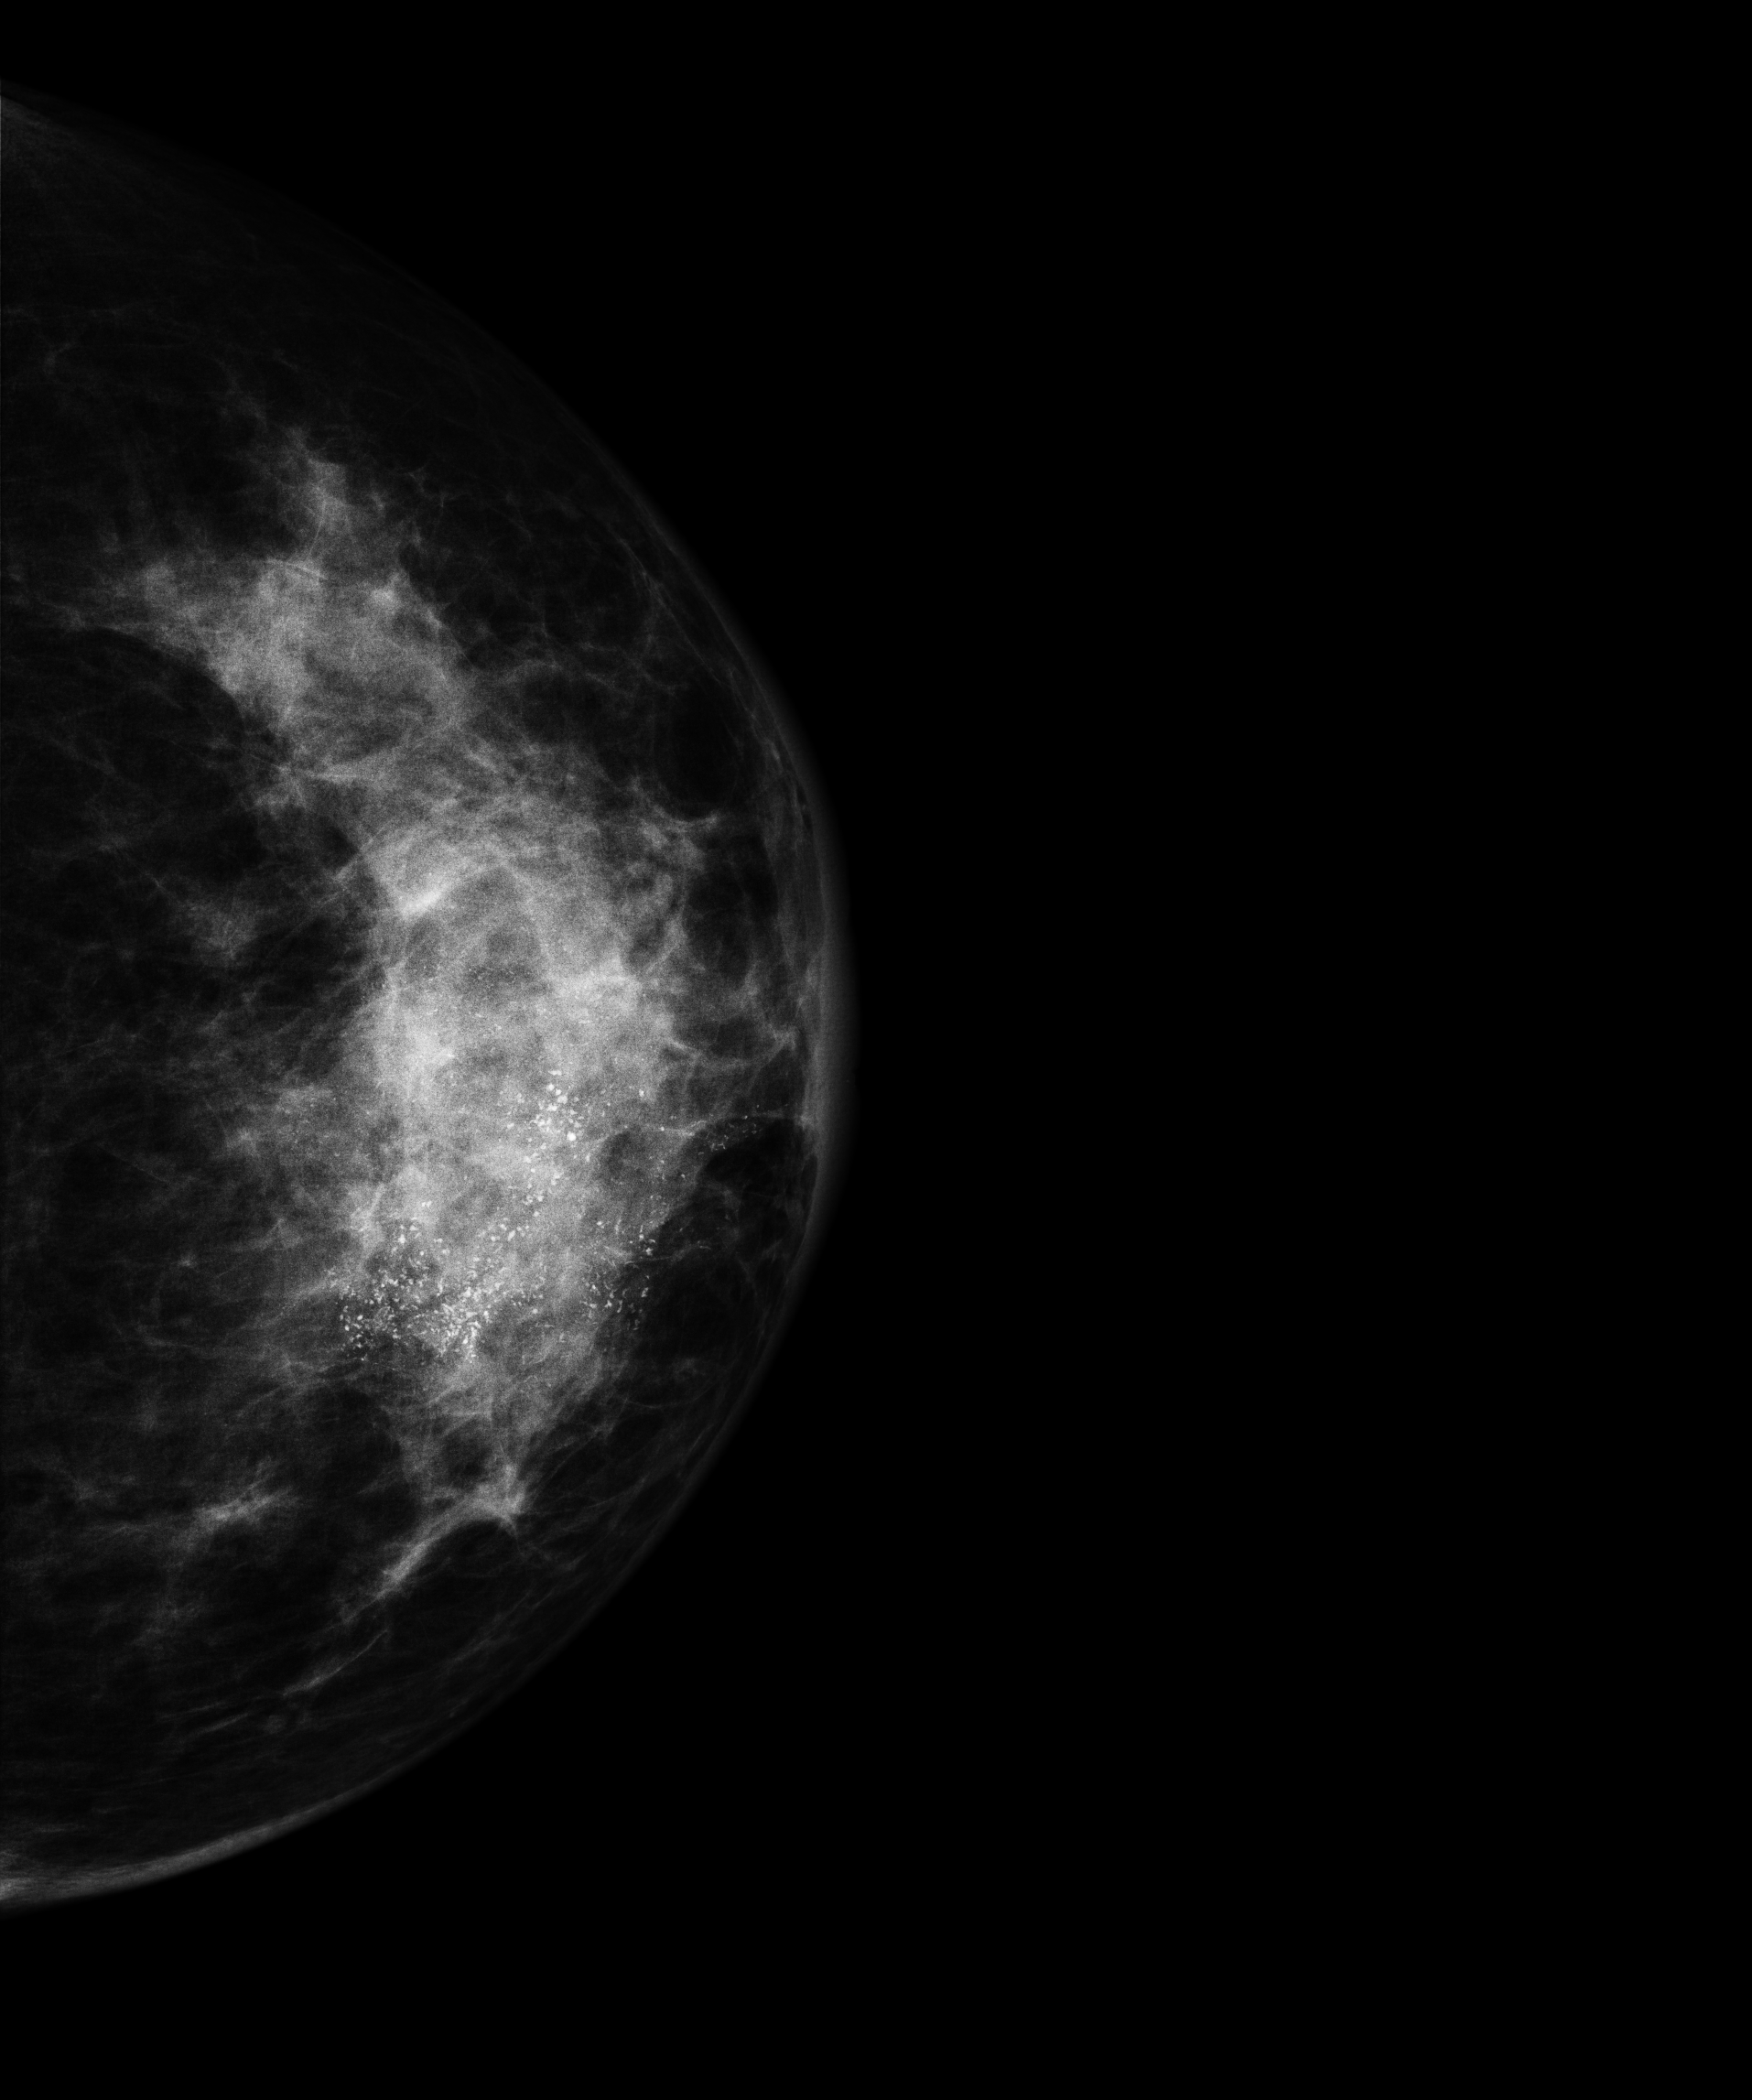
Left-breast mammogram, CC. 61-year-old patient.
This breast has calcifications, biopsy-confirmed malignant. Molecular subtype: HER2-enriched.